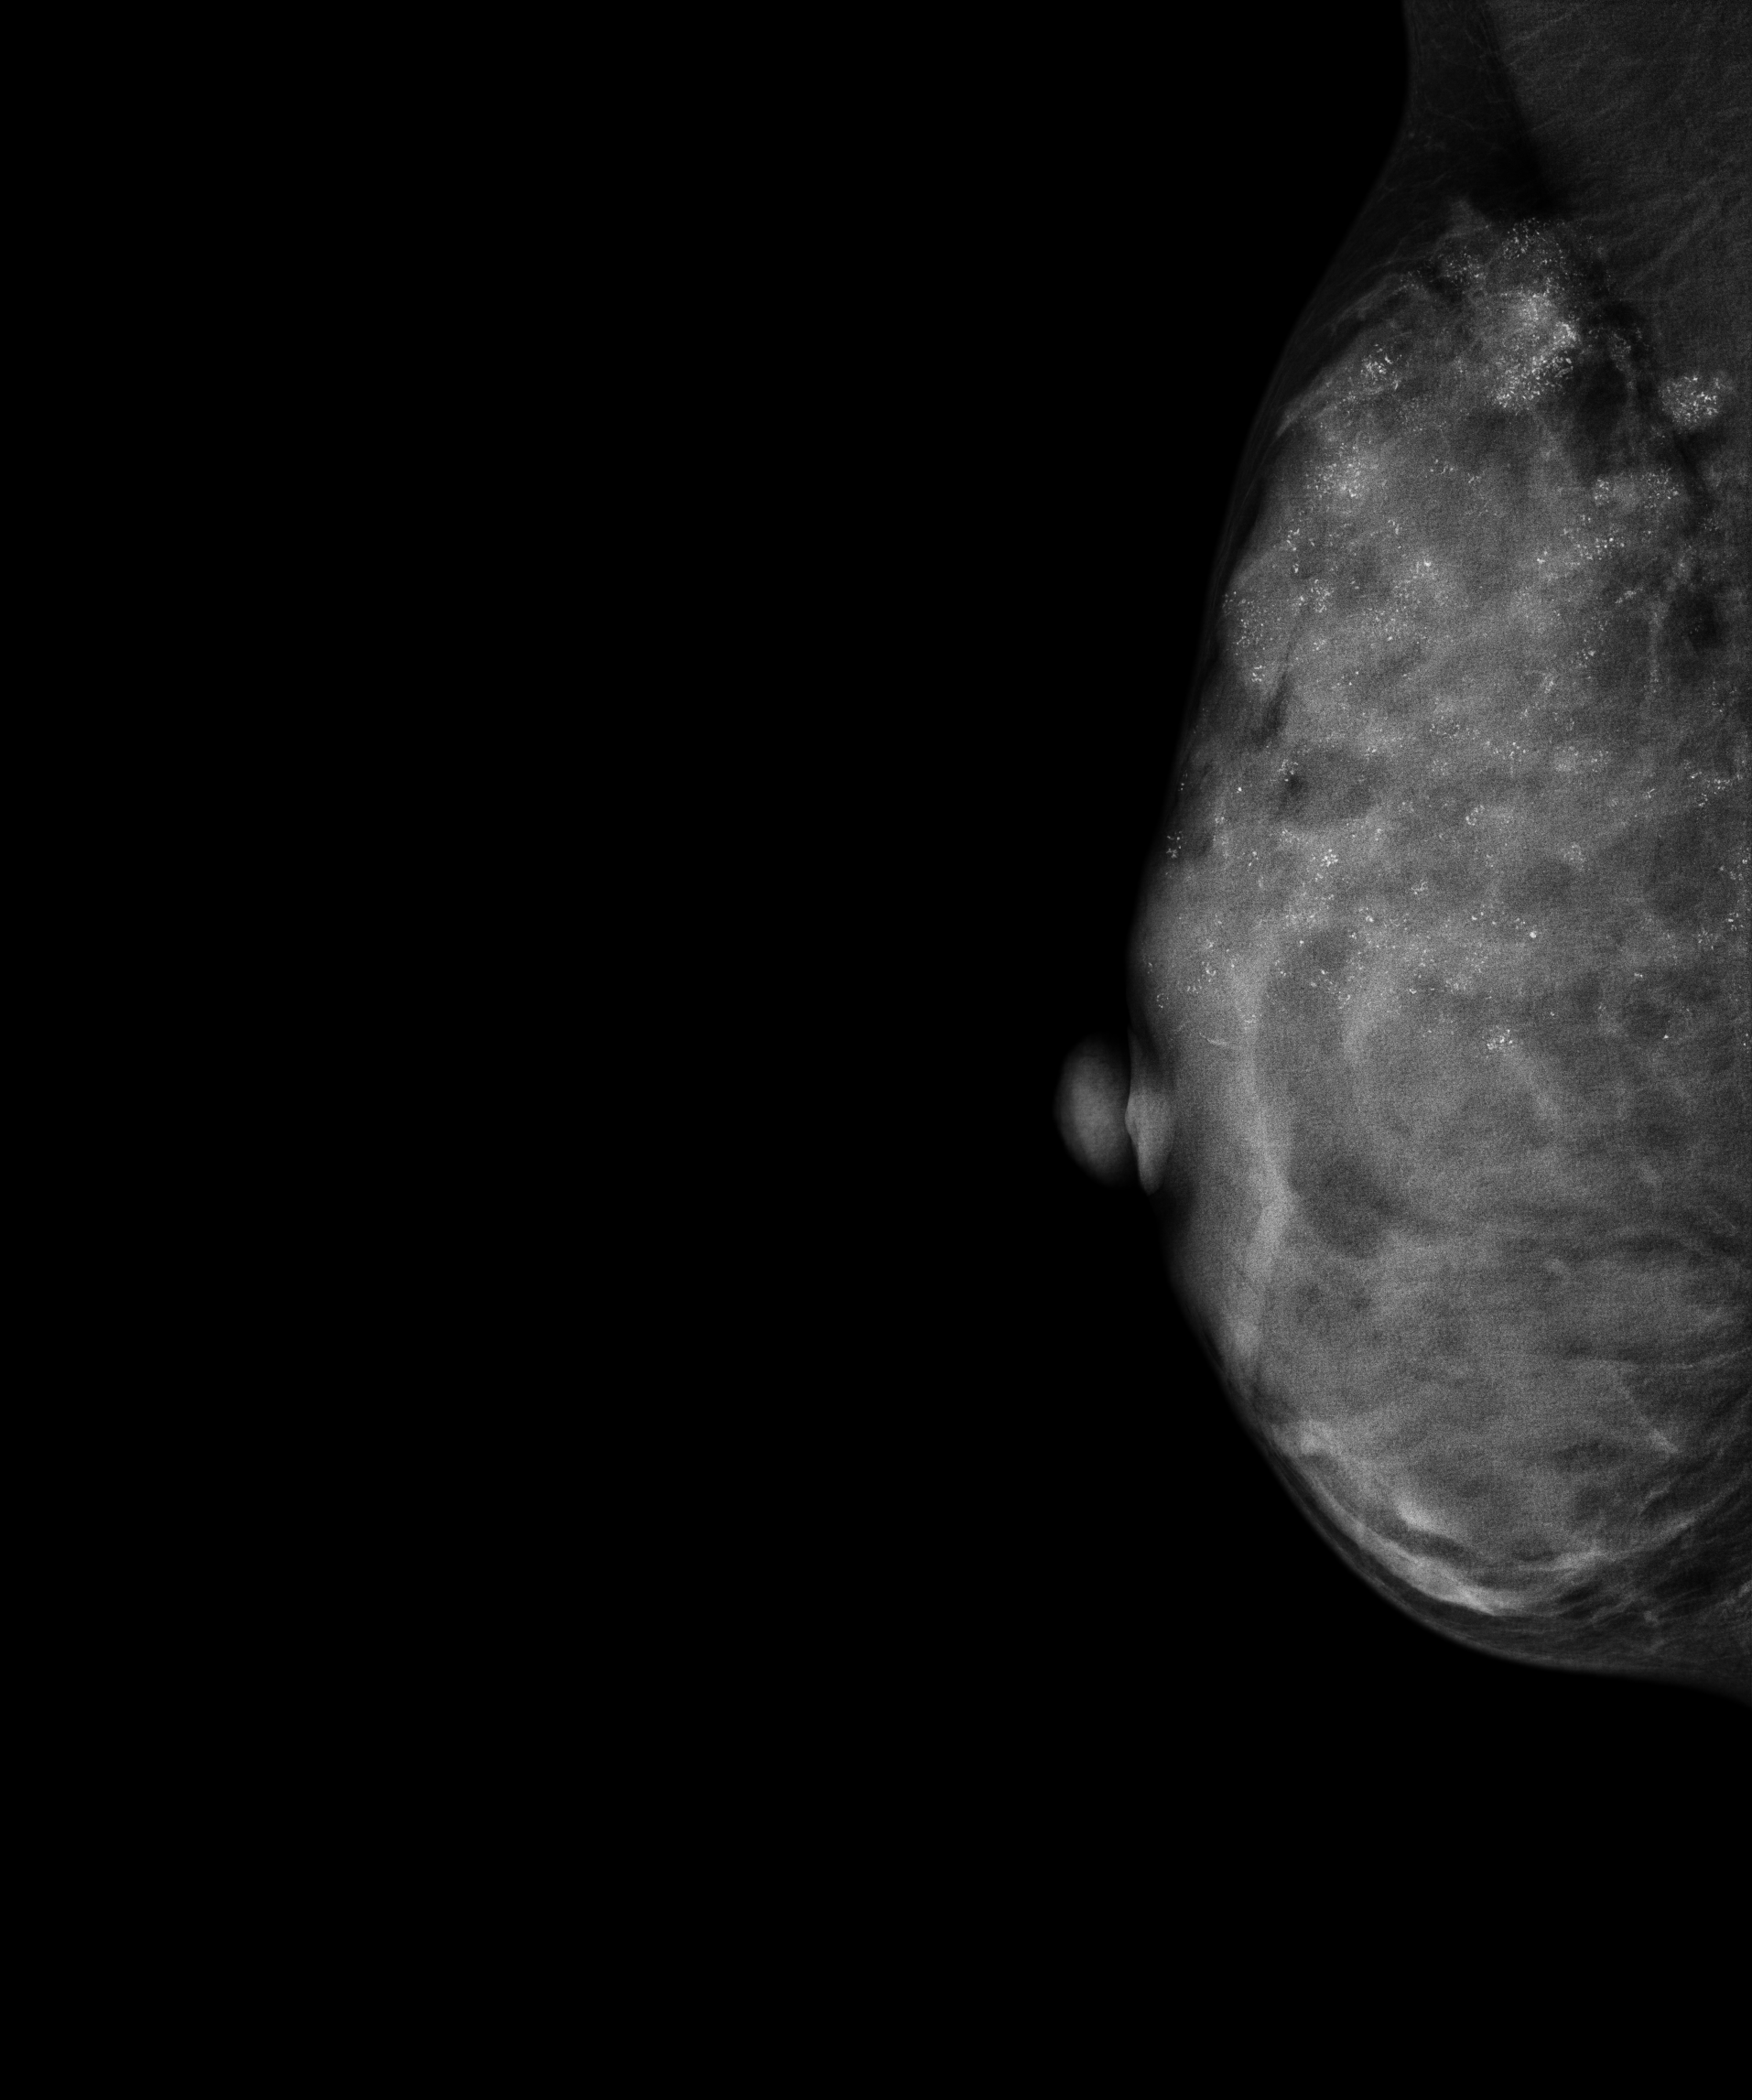
Mammogram — right medio-lateral oblique. Patient age 32.
This breast has calcifications, pathology-confirmed malignant. Molecular subtype: luminal B.